Mammogram — left medio-lateral oblique. 51 y/o patient.
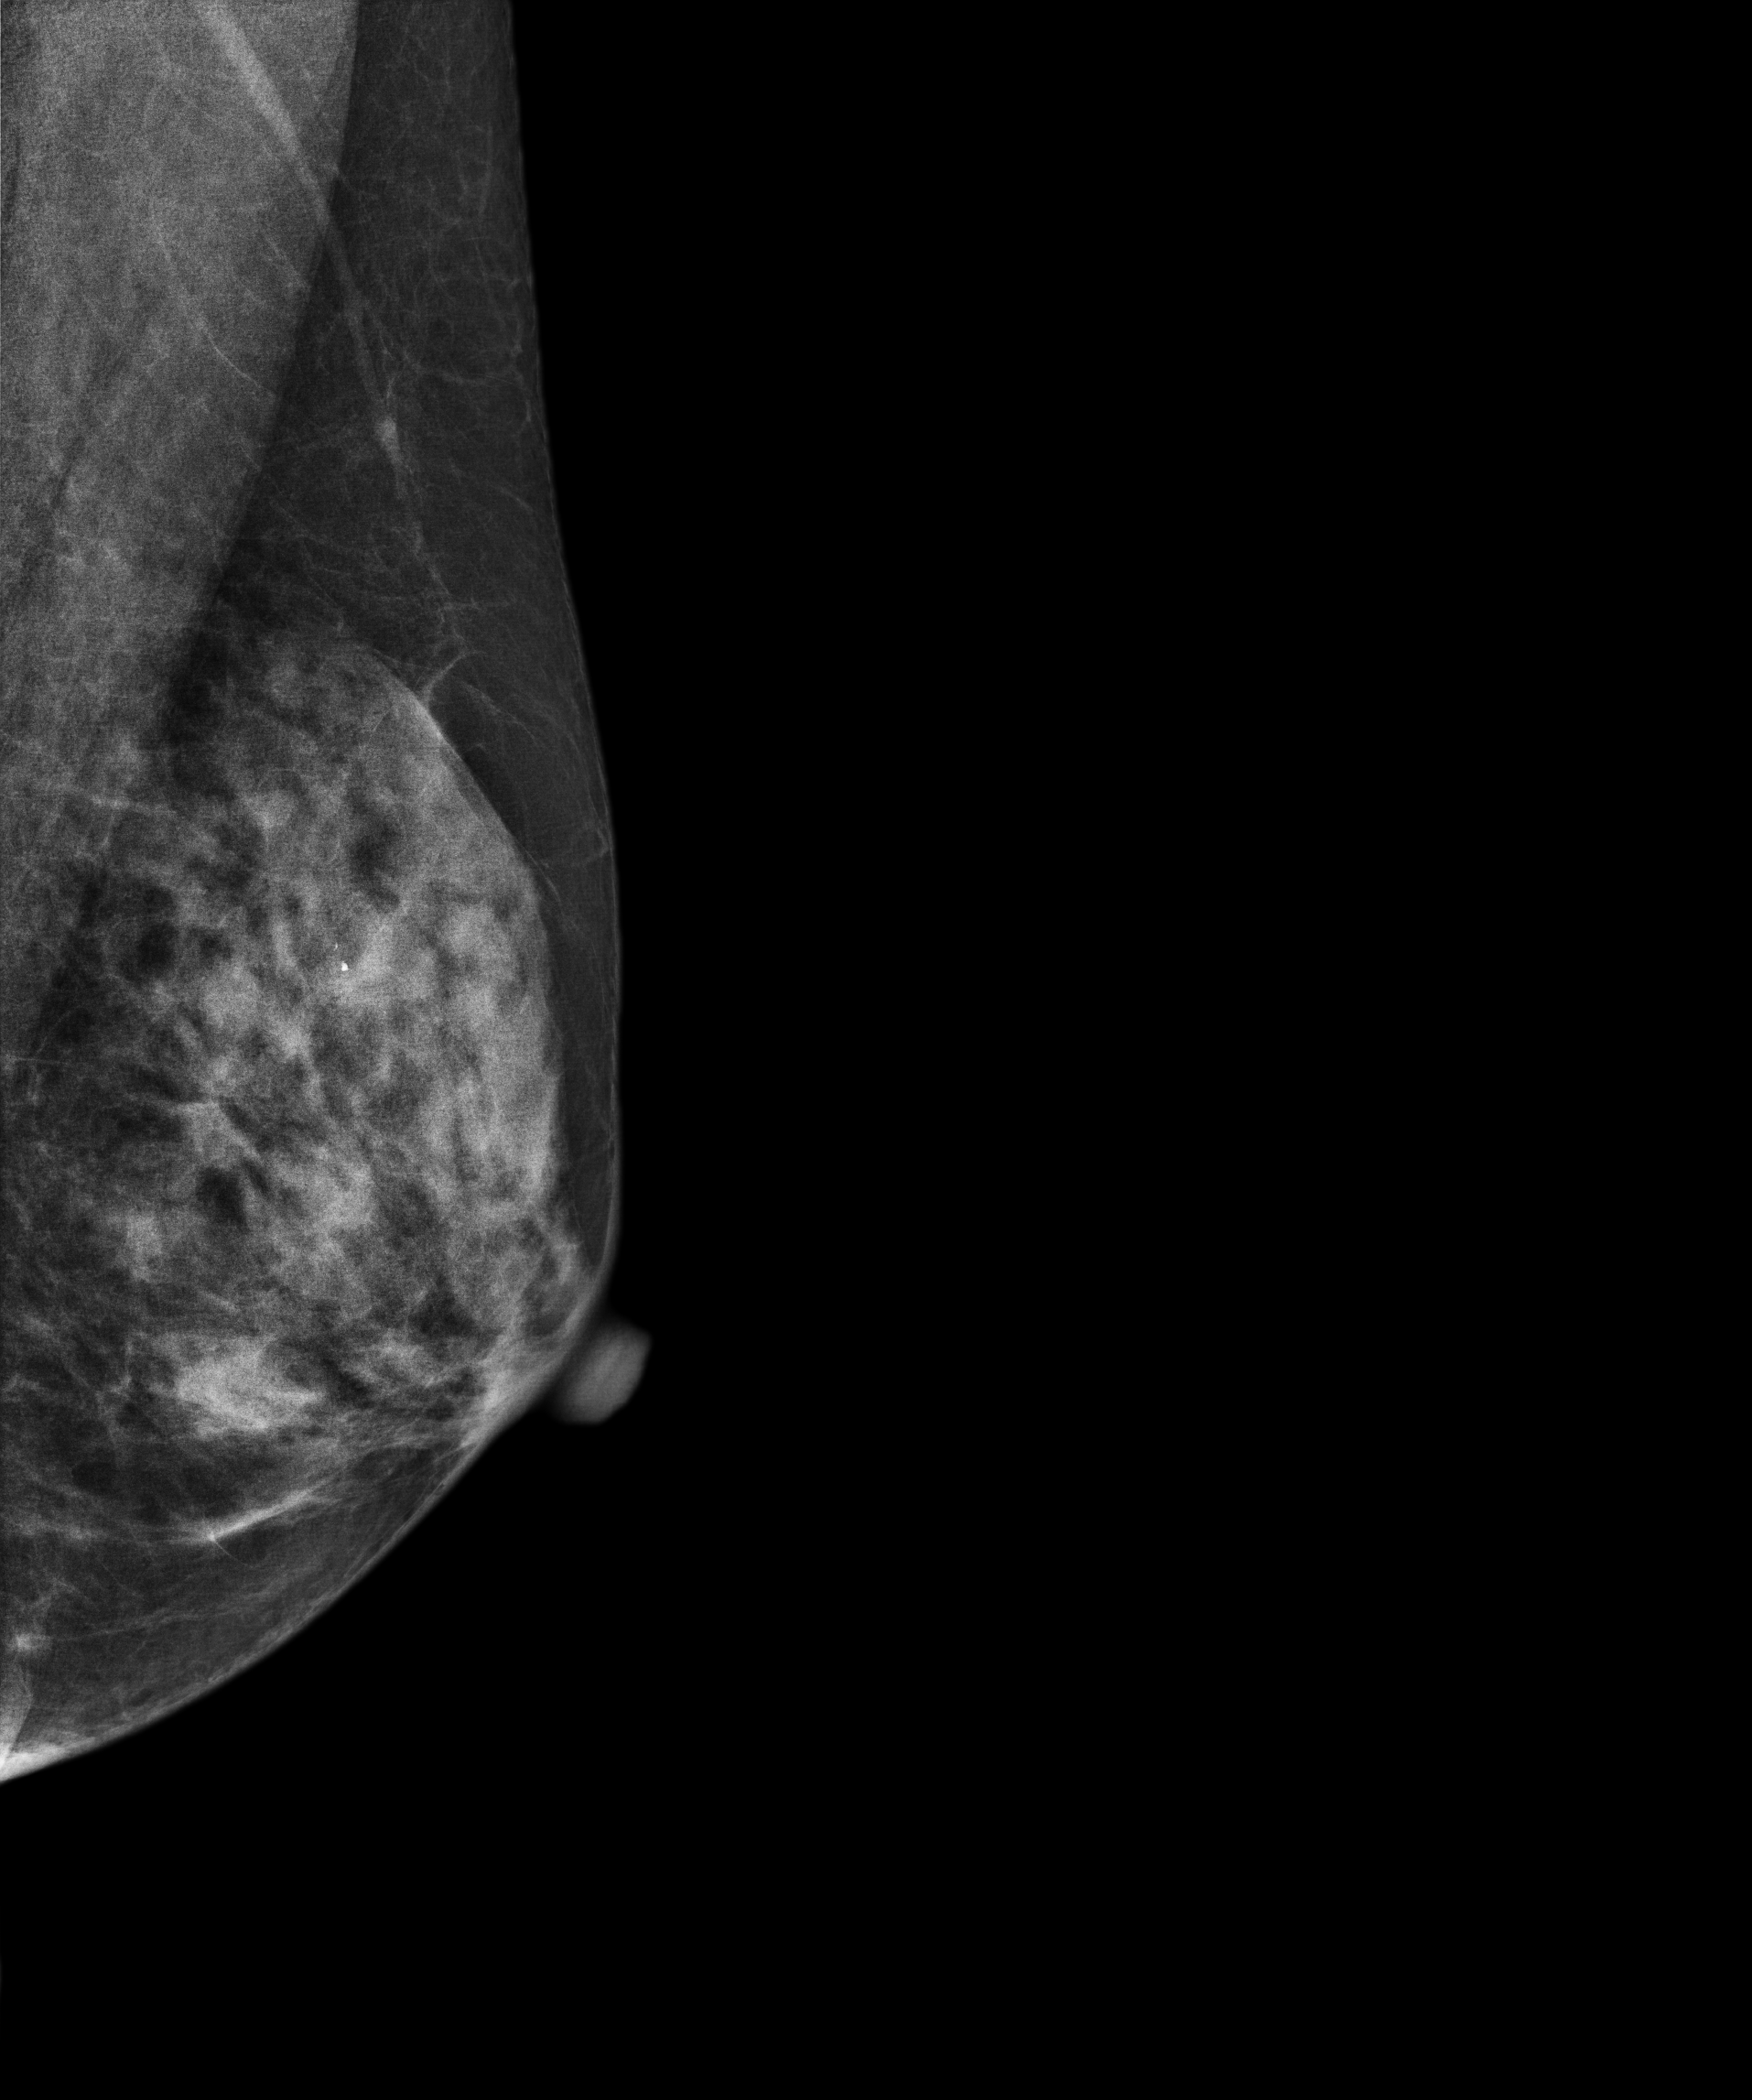
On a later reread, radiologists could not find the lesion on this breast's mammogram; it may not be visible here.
This breast has a mass and calcifications, histologically confirmed benign.